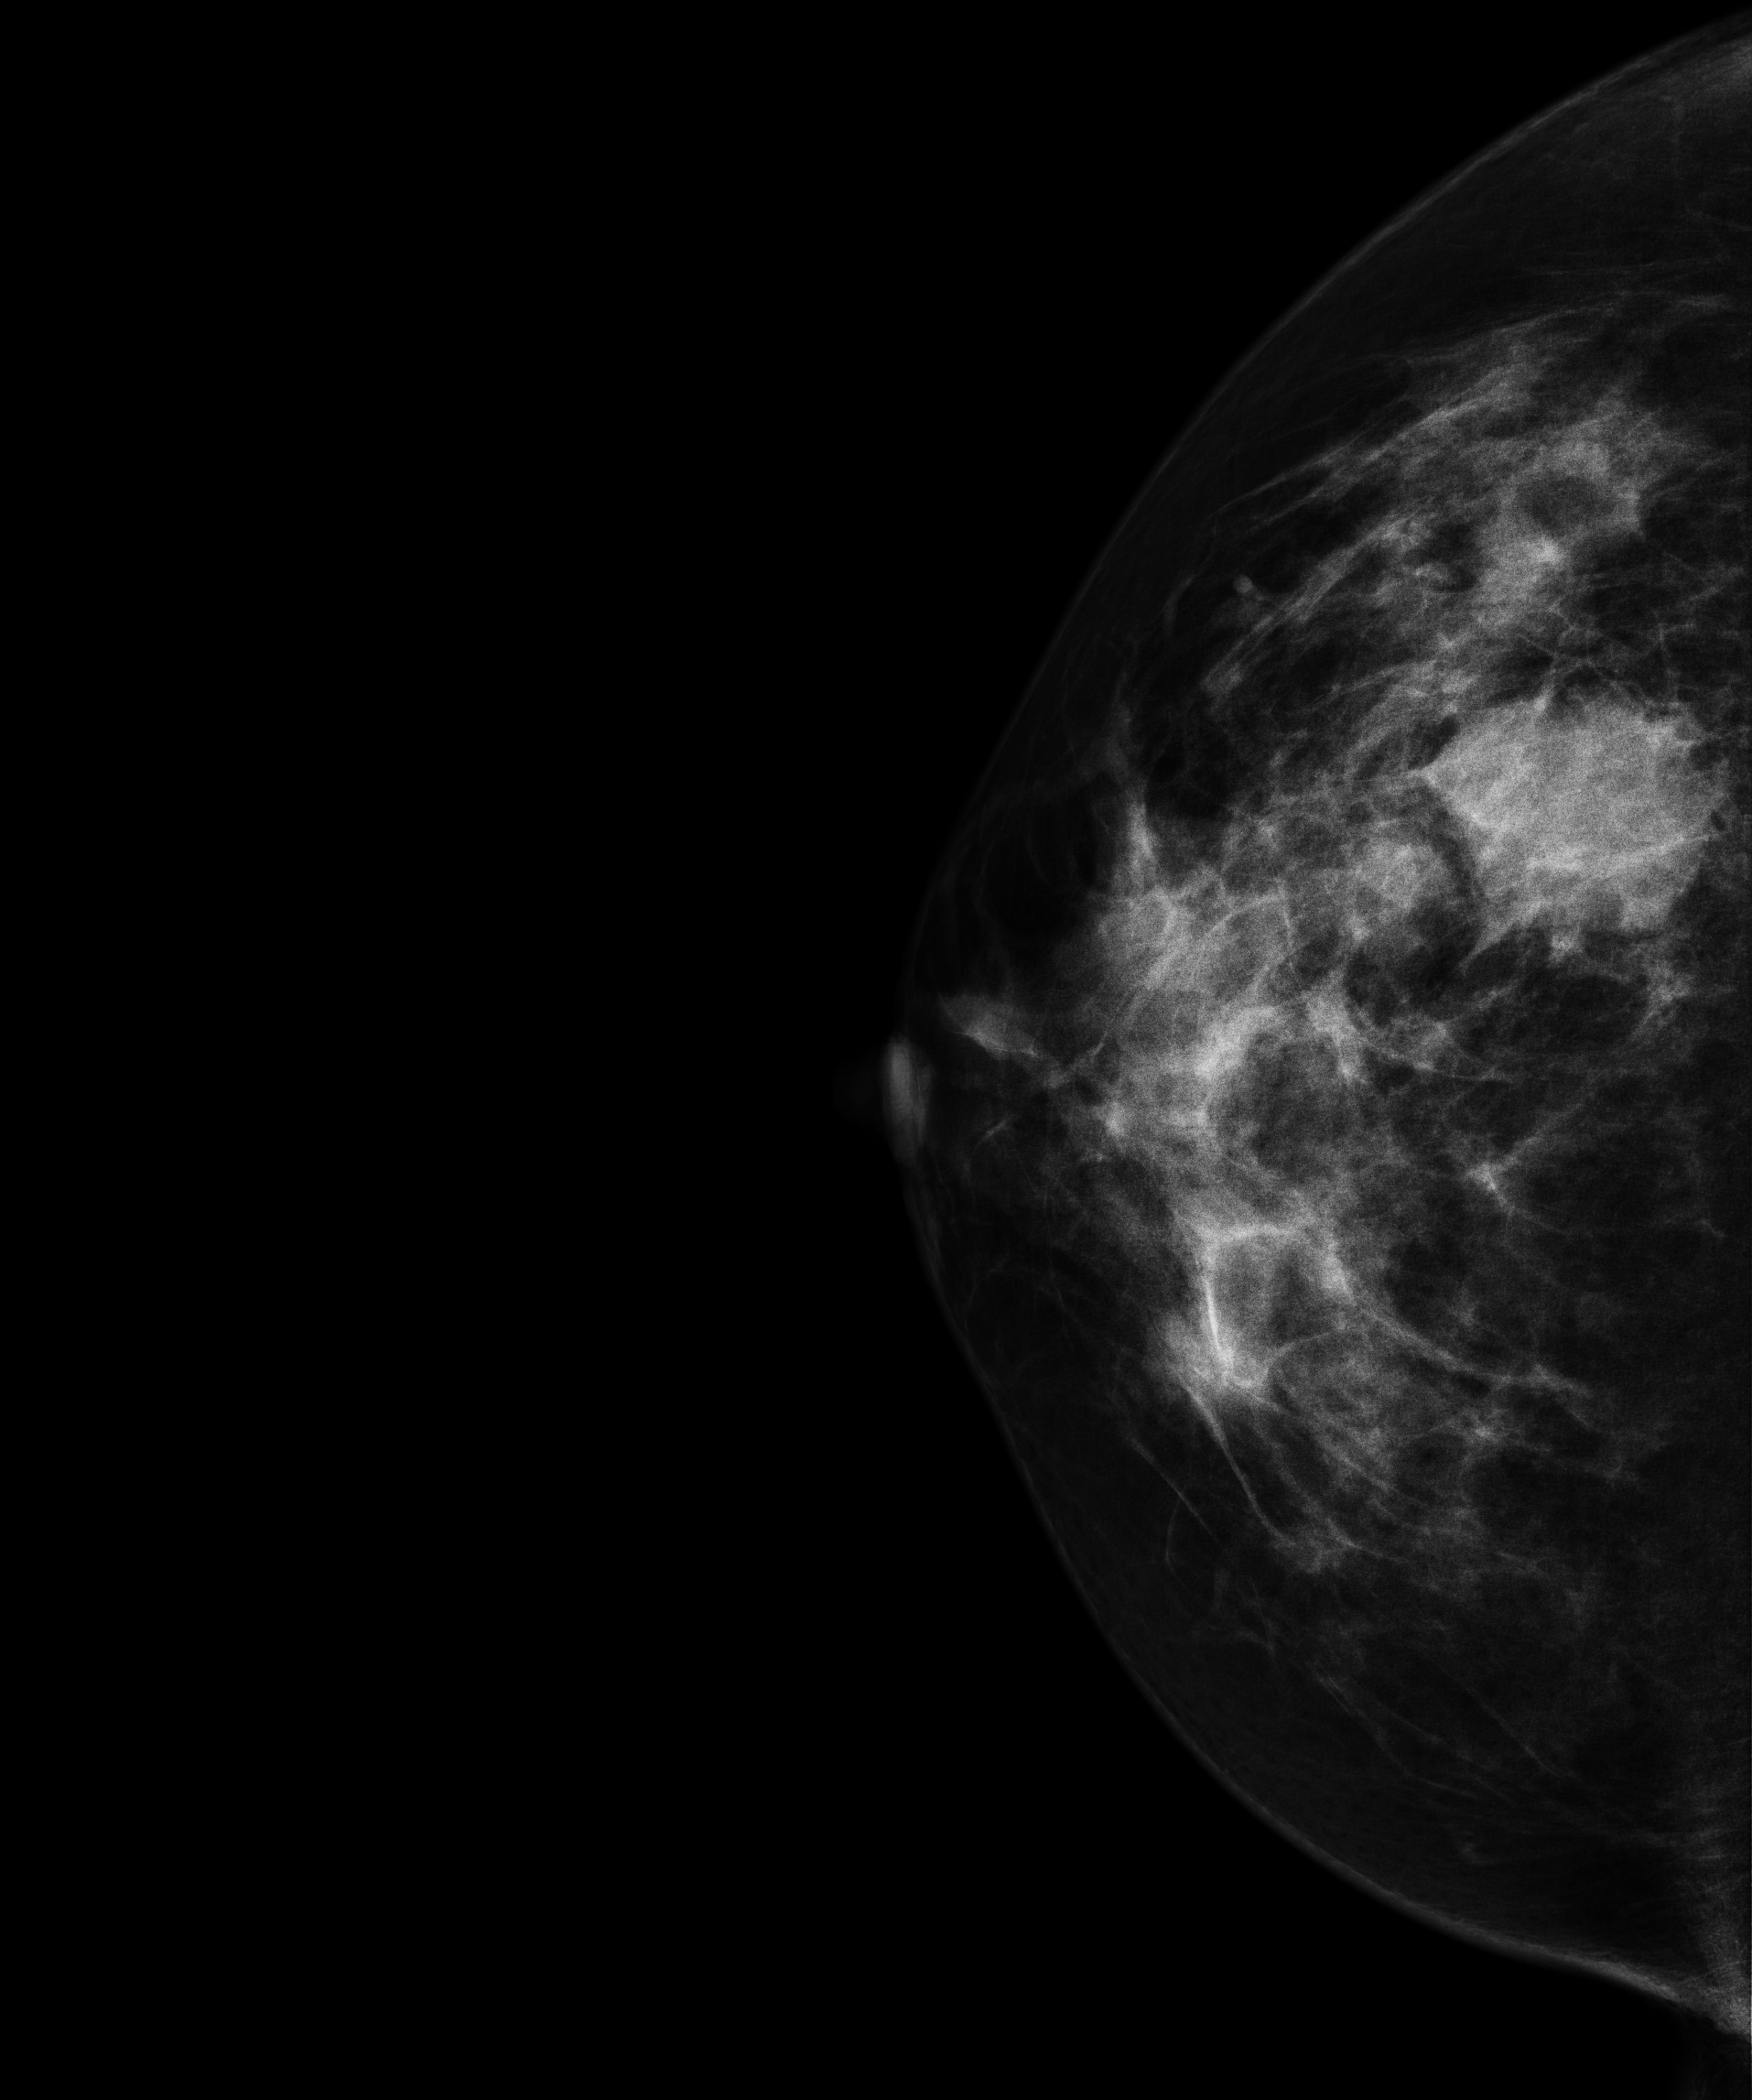
Cranio-caudal mammogram of the right breast. Patient age 44.
This breast has a mass, histologically confirmed malignant. Molecular subtype: luminal B.